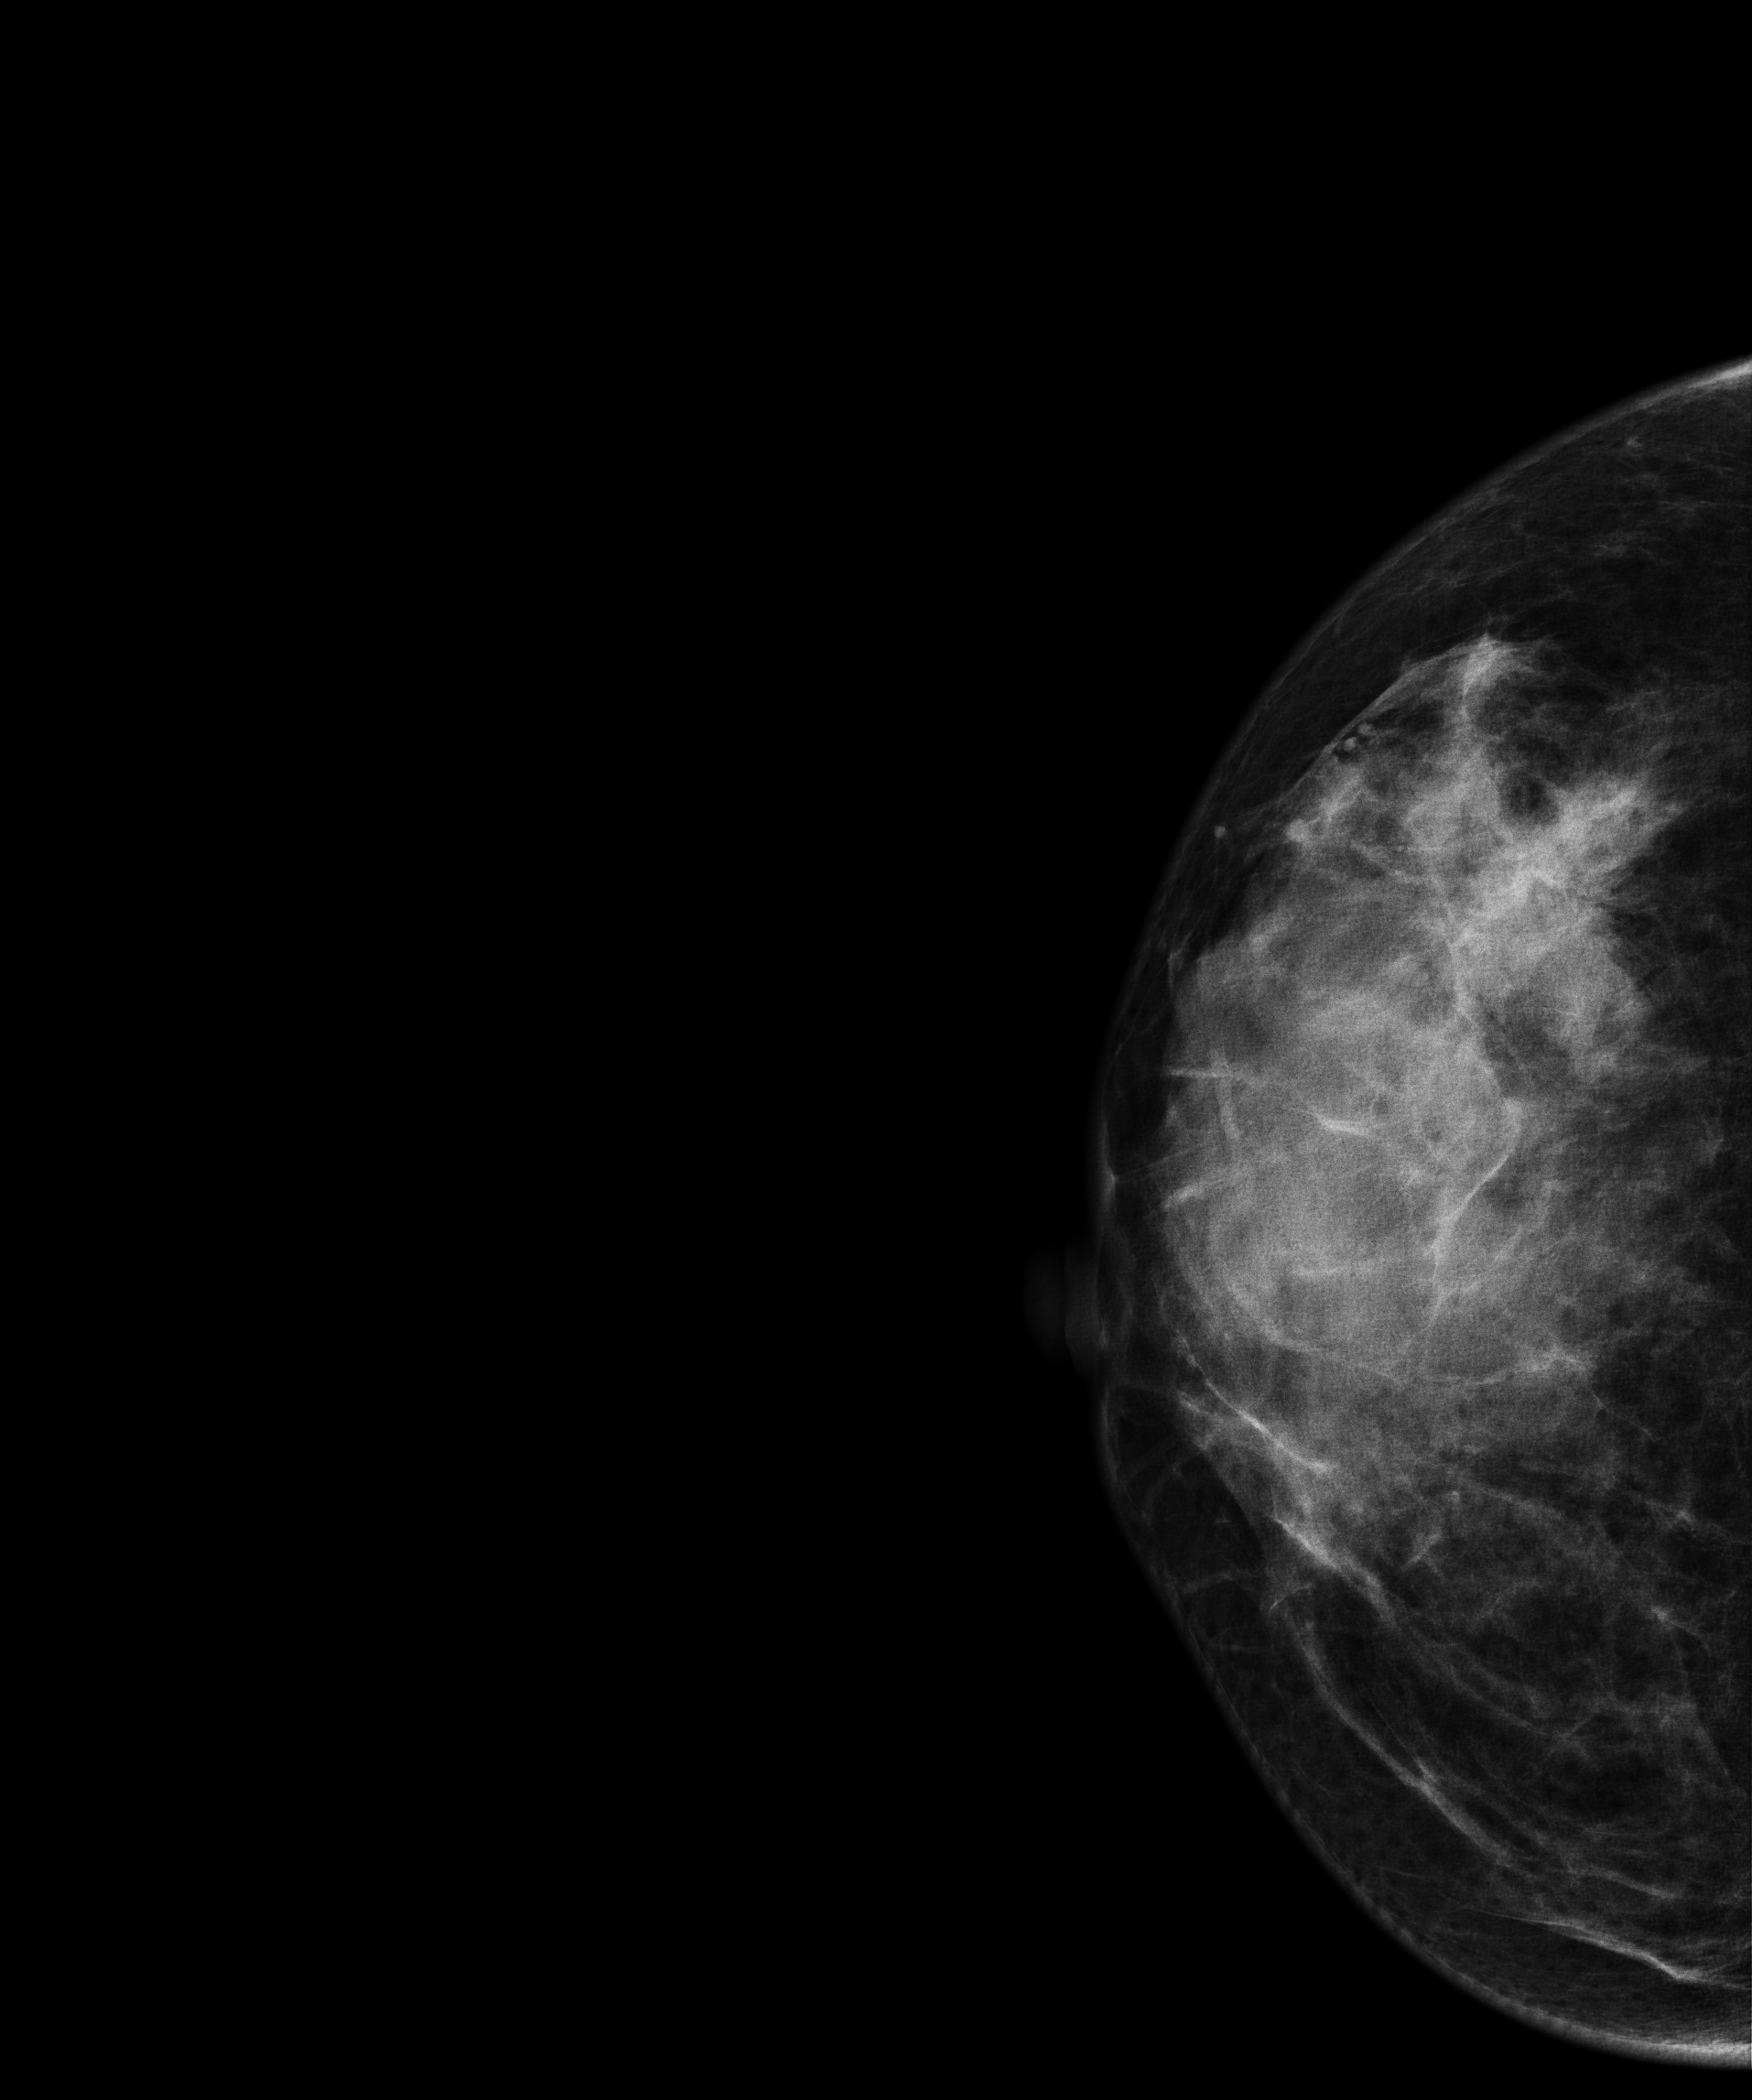
Digital mammography. Right breast, CC projection. 34-year-old patient.
This breast has a mass, pathology-confirmed malignant. Molecular subtype: luminal B.